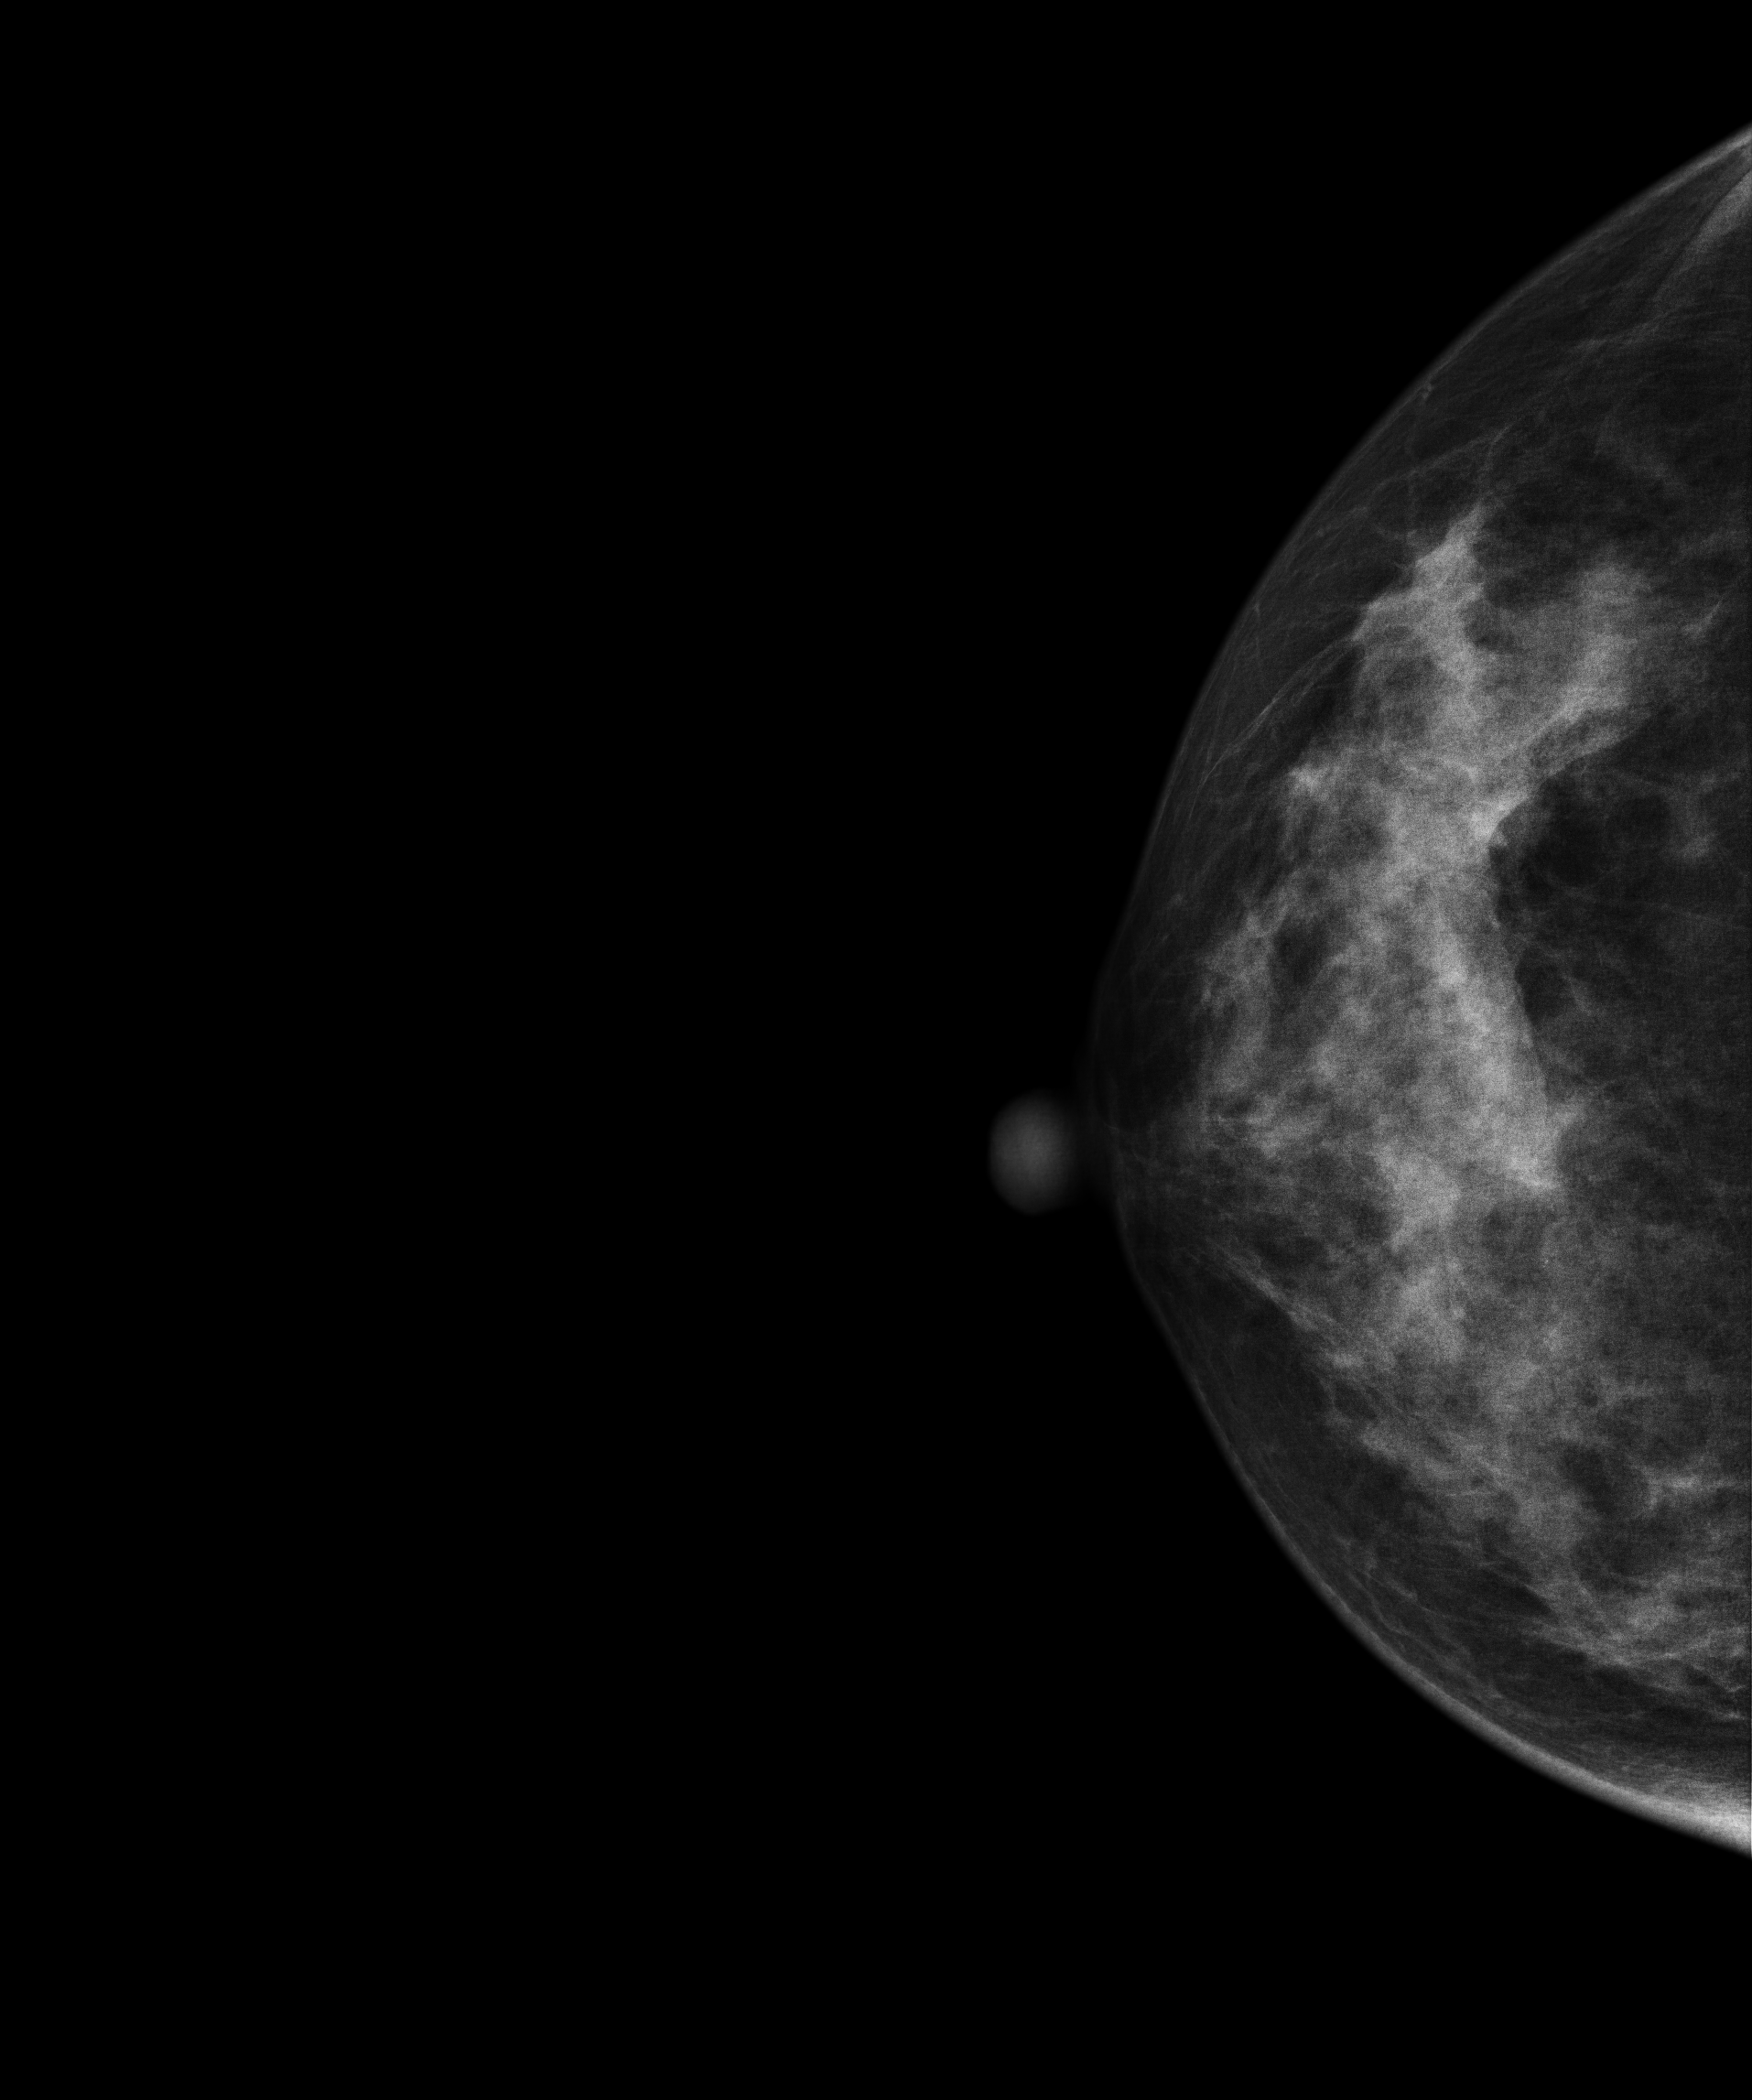
Digital mammography. Right breast, CC projection. Patient age 40.
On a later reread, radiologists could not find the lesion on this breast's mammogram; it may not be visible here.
This breast has calcifications, histologically confirmed benign.